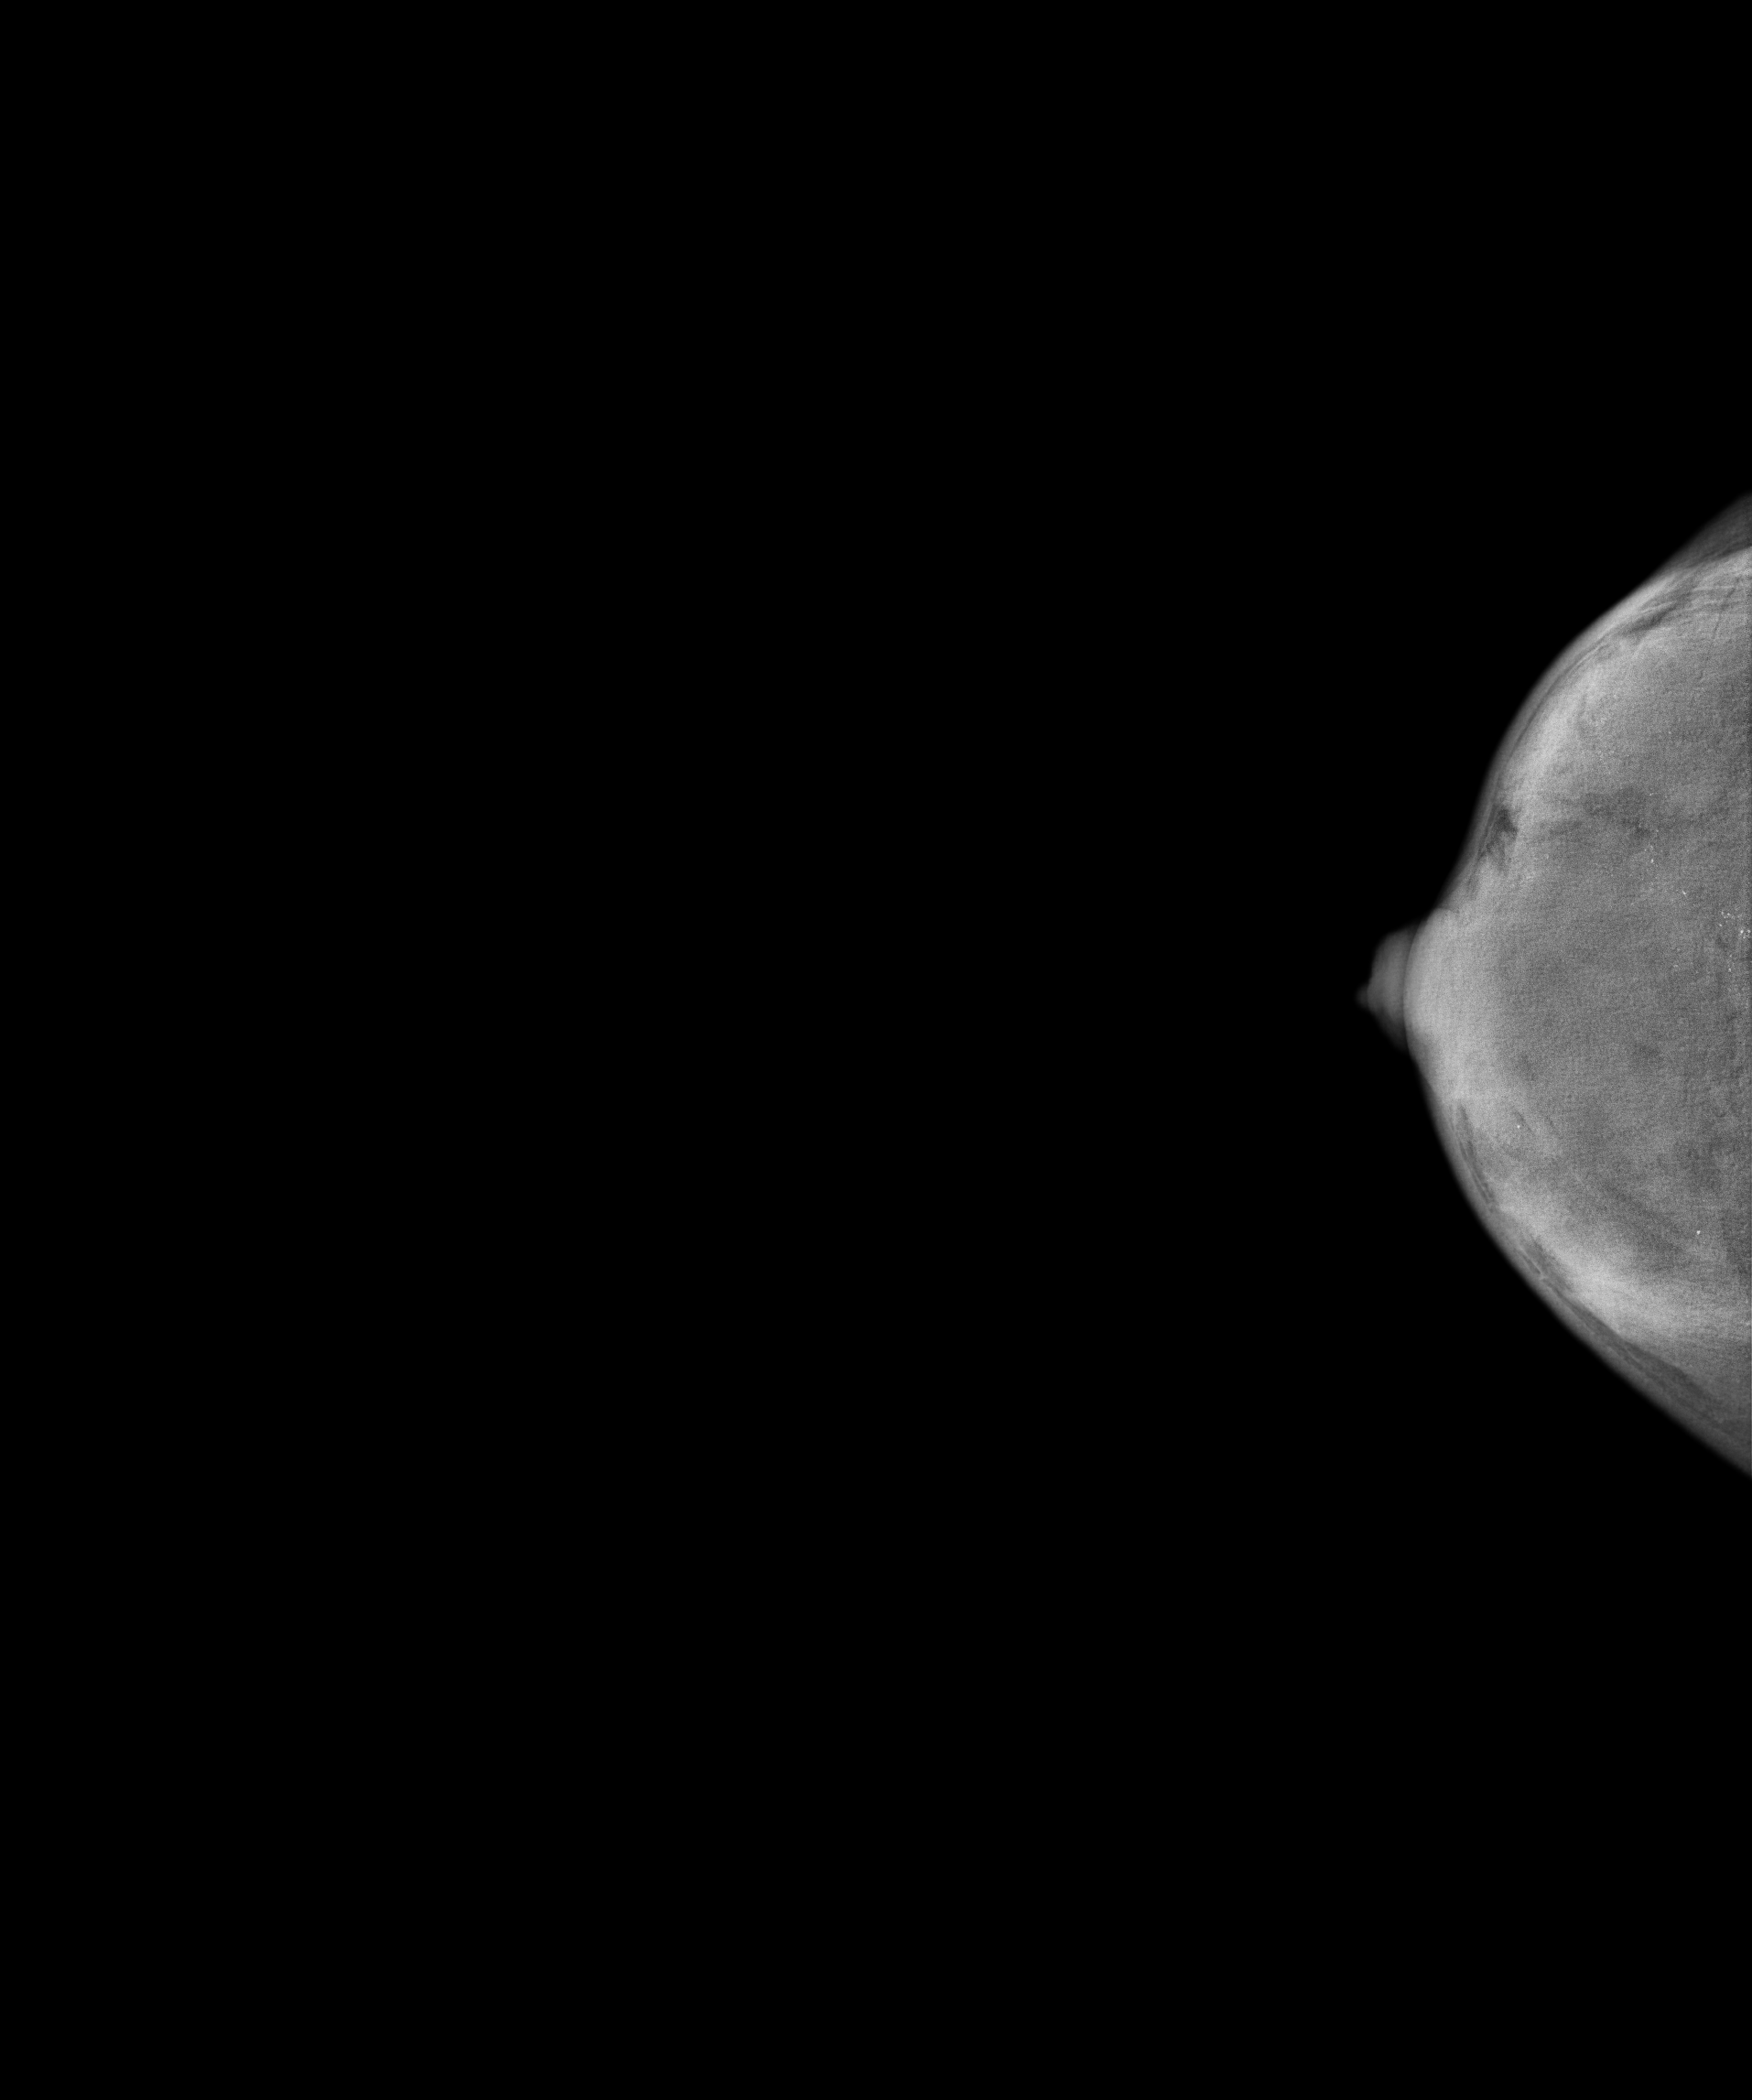
CC mammogram of the right breast. 41 y/o patient.
This breast has calcifications, biopsy-confirmed malignant.